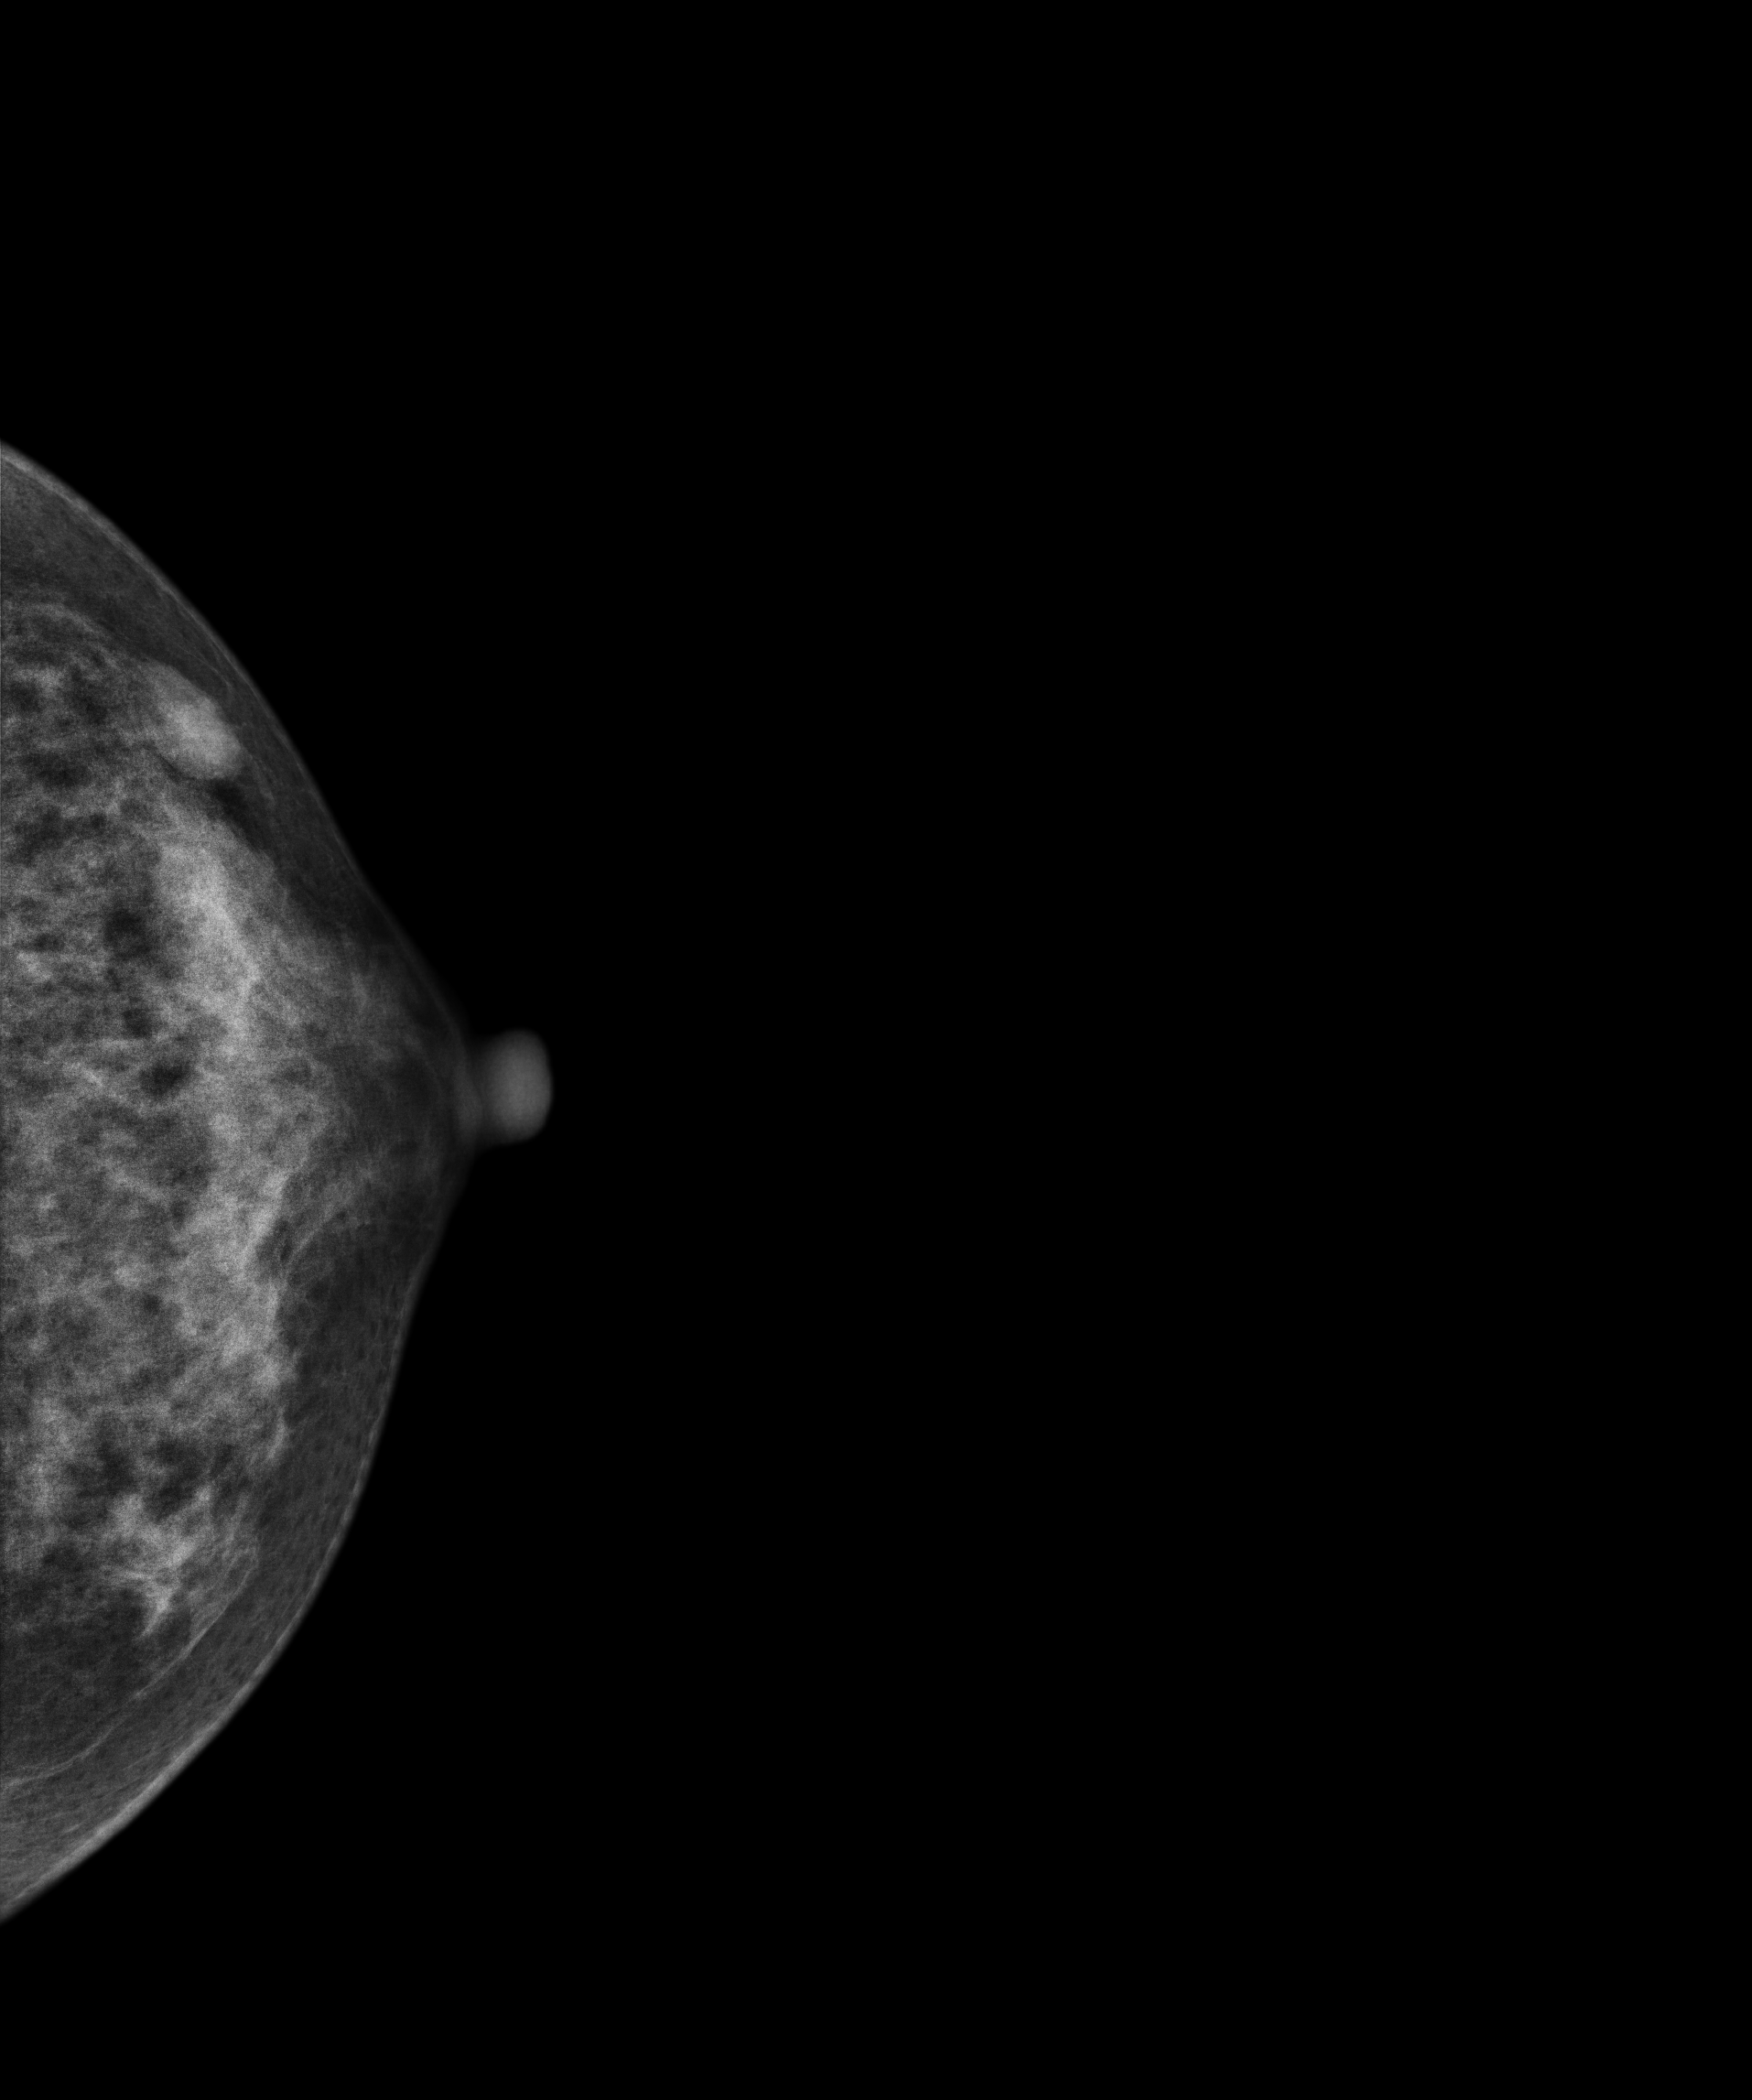
Left-breast mammogram, cranio-caudal. 38 y/o patient.
This breast has a mass, biopsy-proven benign.